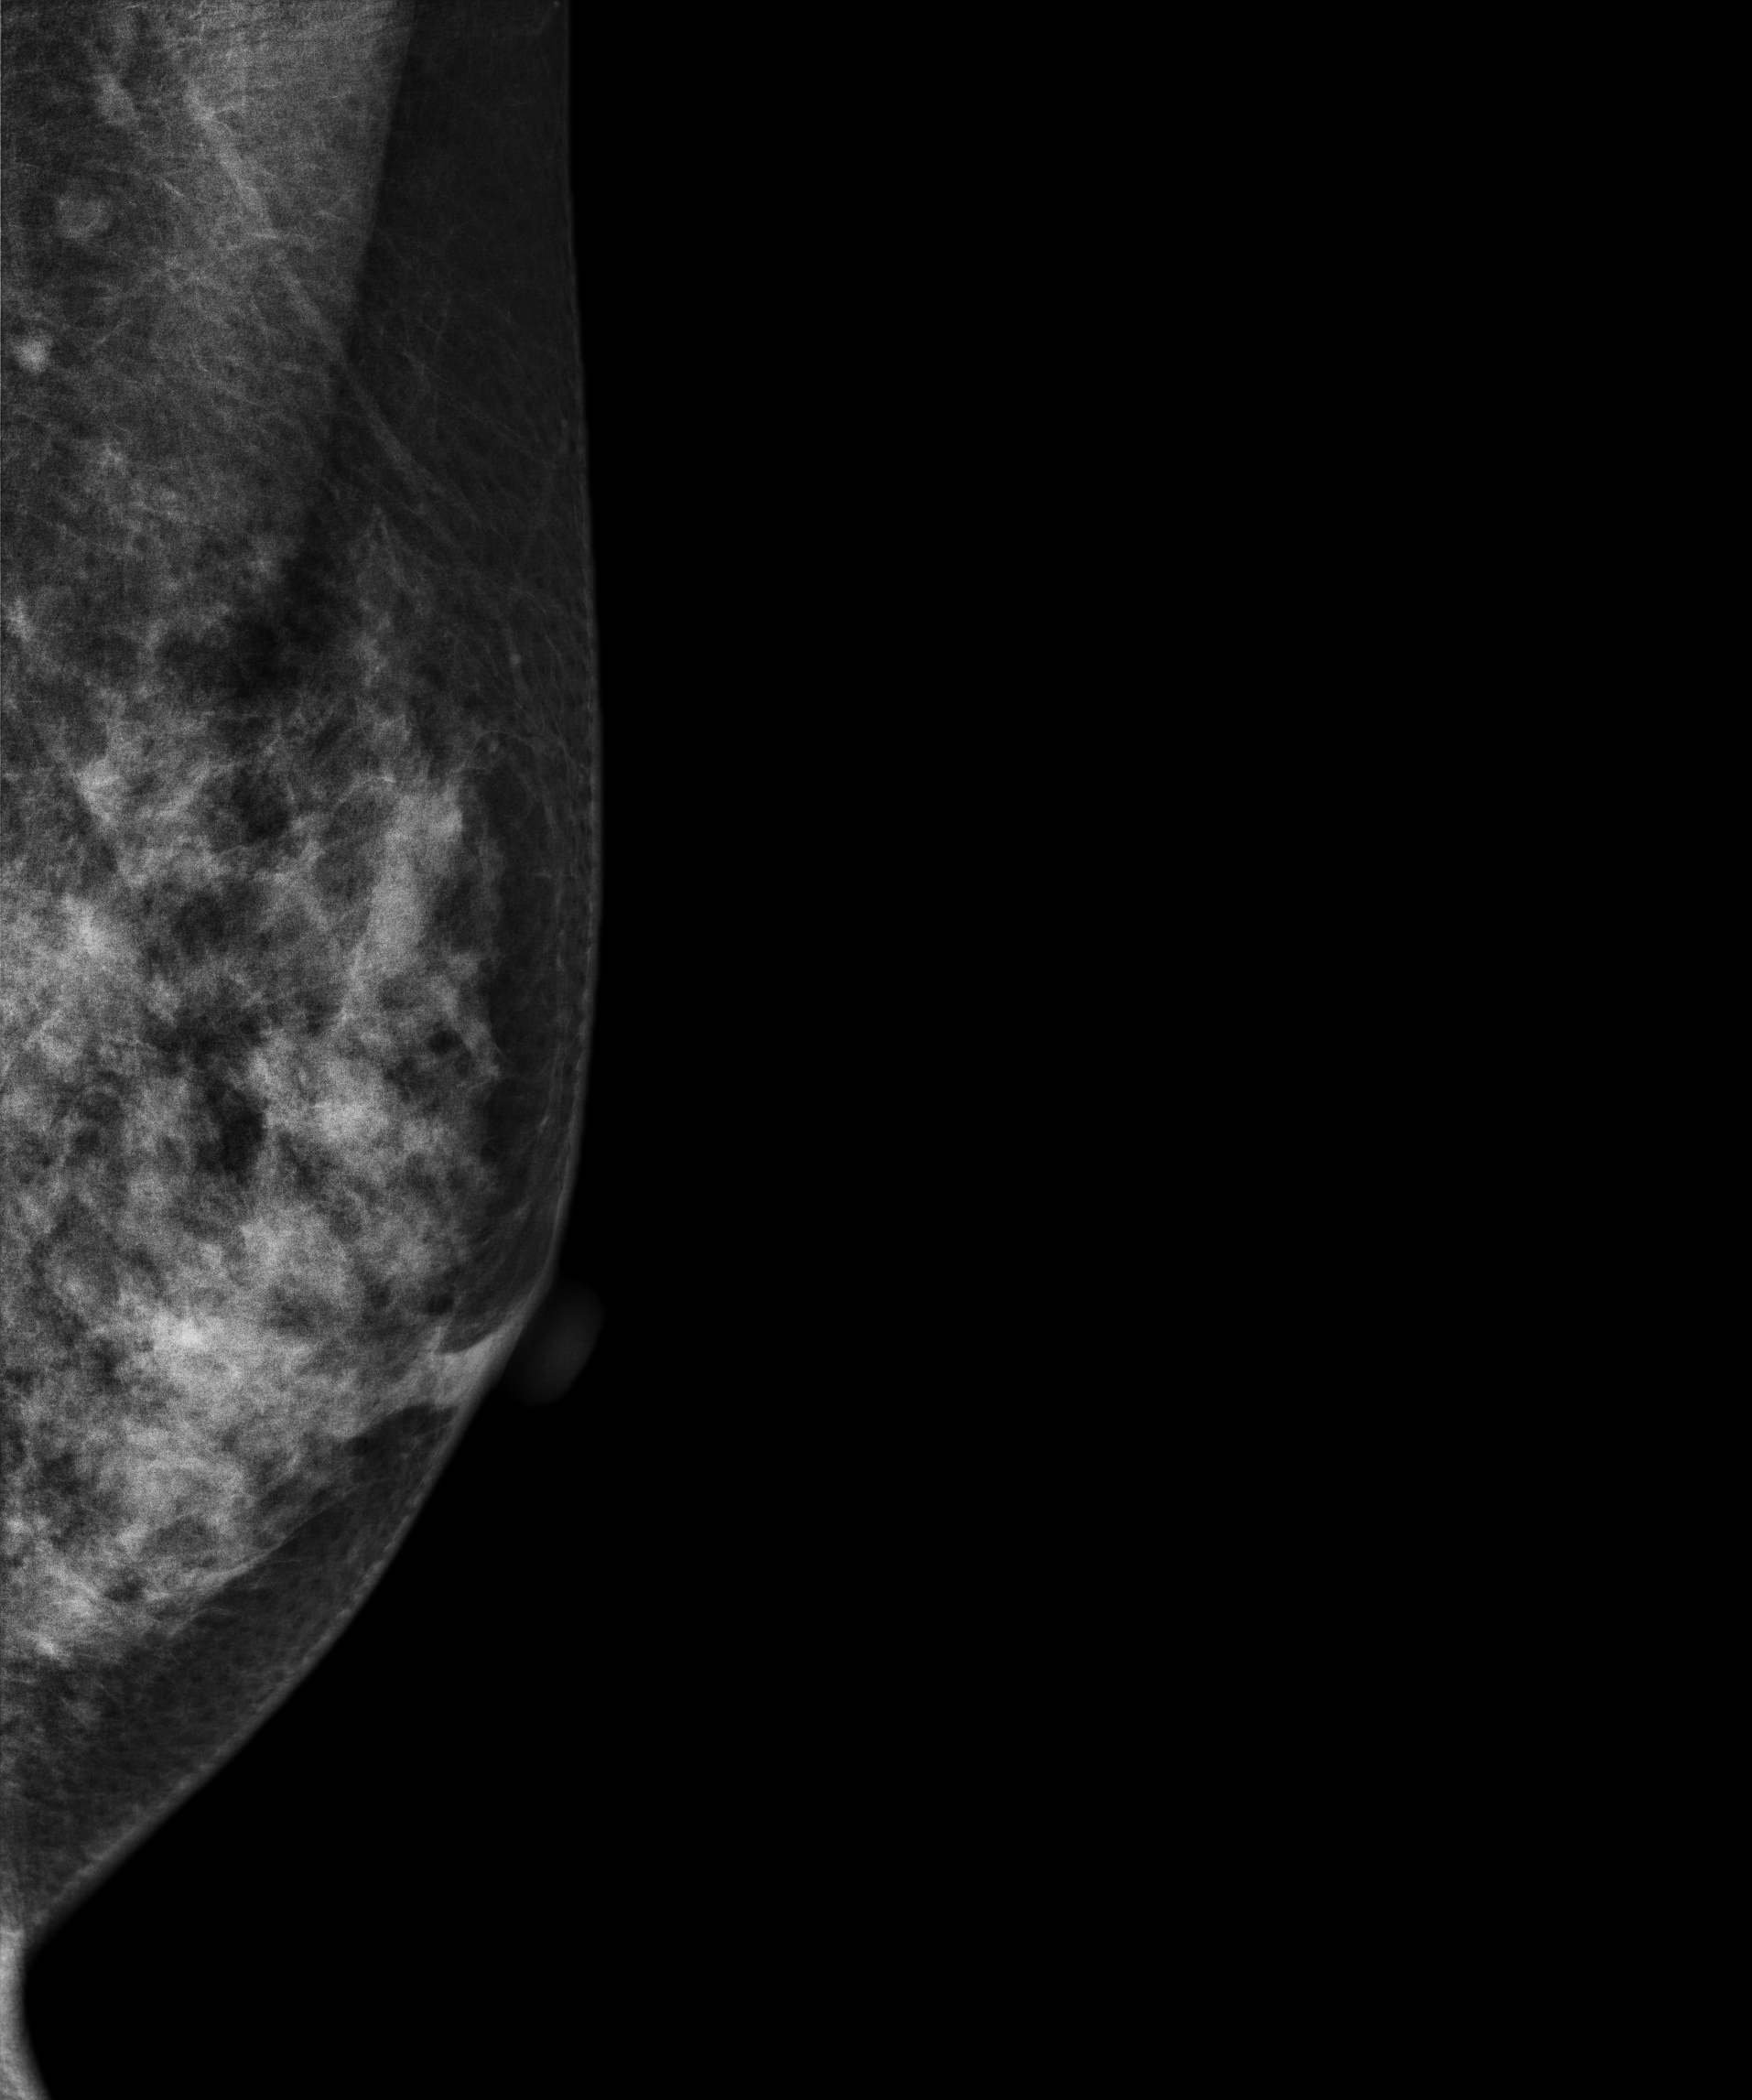
Digital mammography. Left breast, MLO projection. Patient age 43.
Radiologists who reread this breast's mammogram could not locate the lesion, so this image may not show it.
This breast has a mass, biopsy-proven benign.